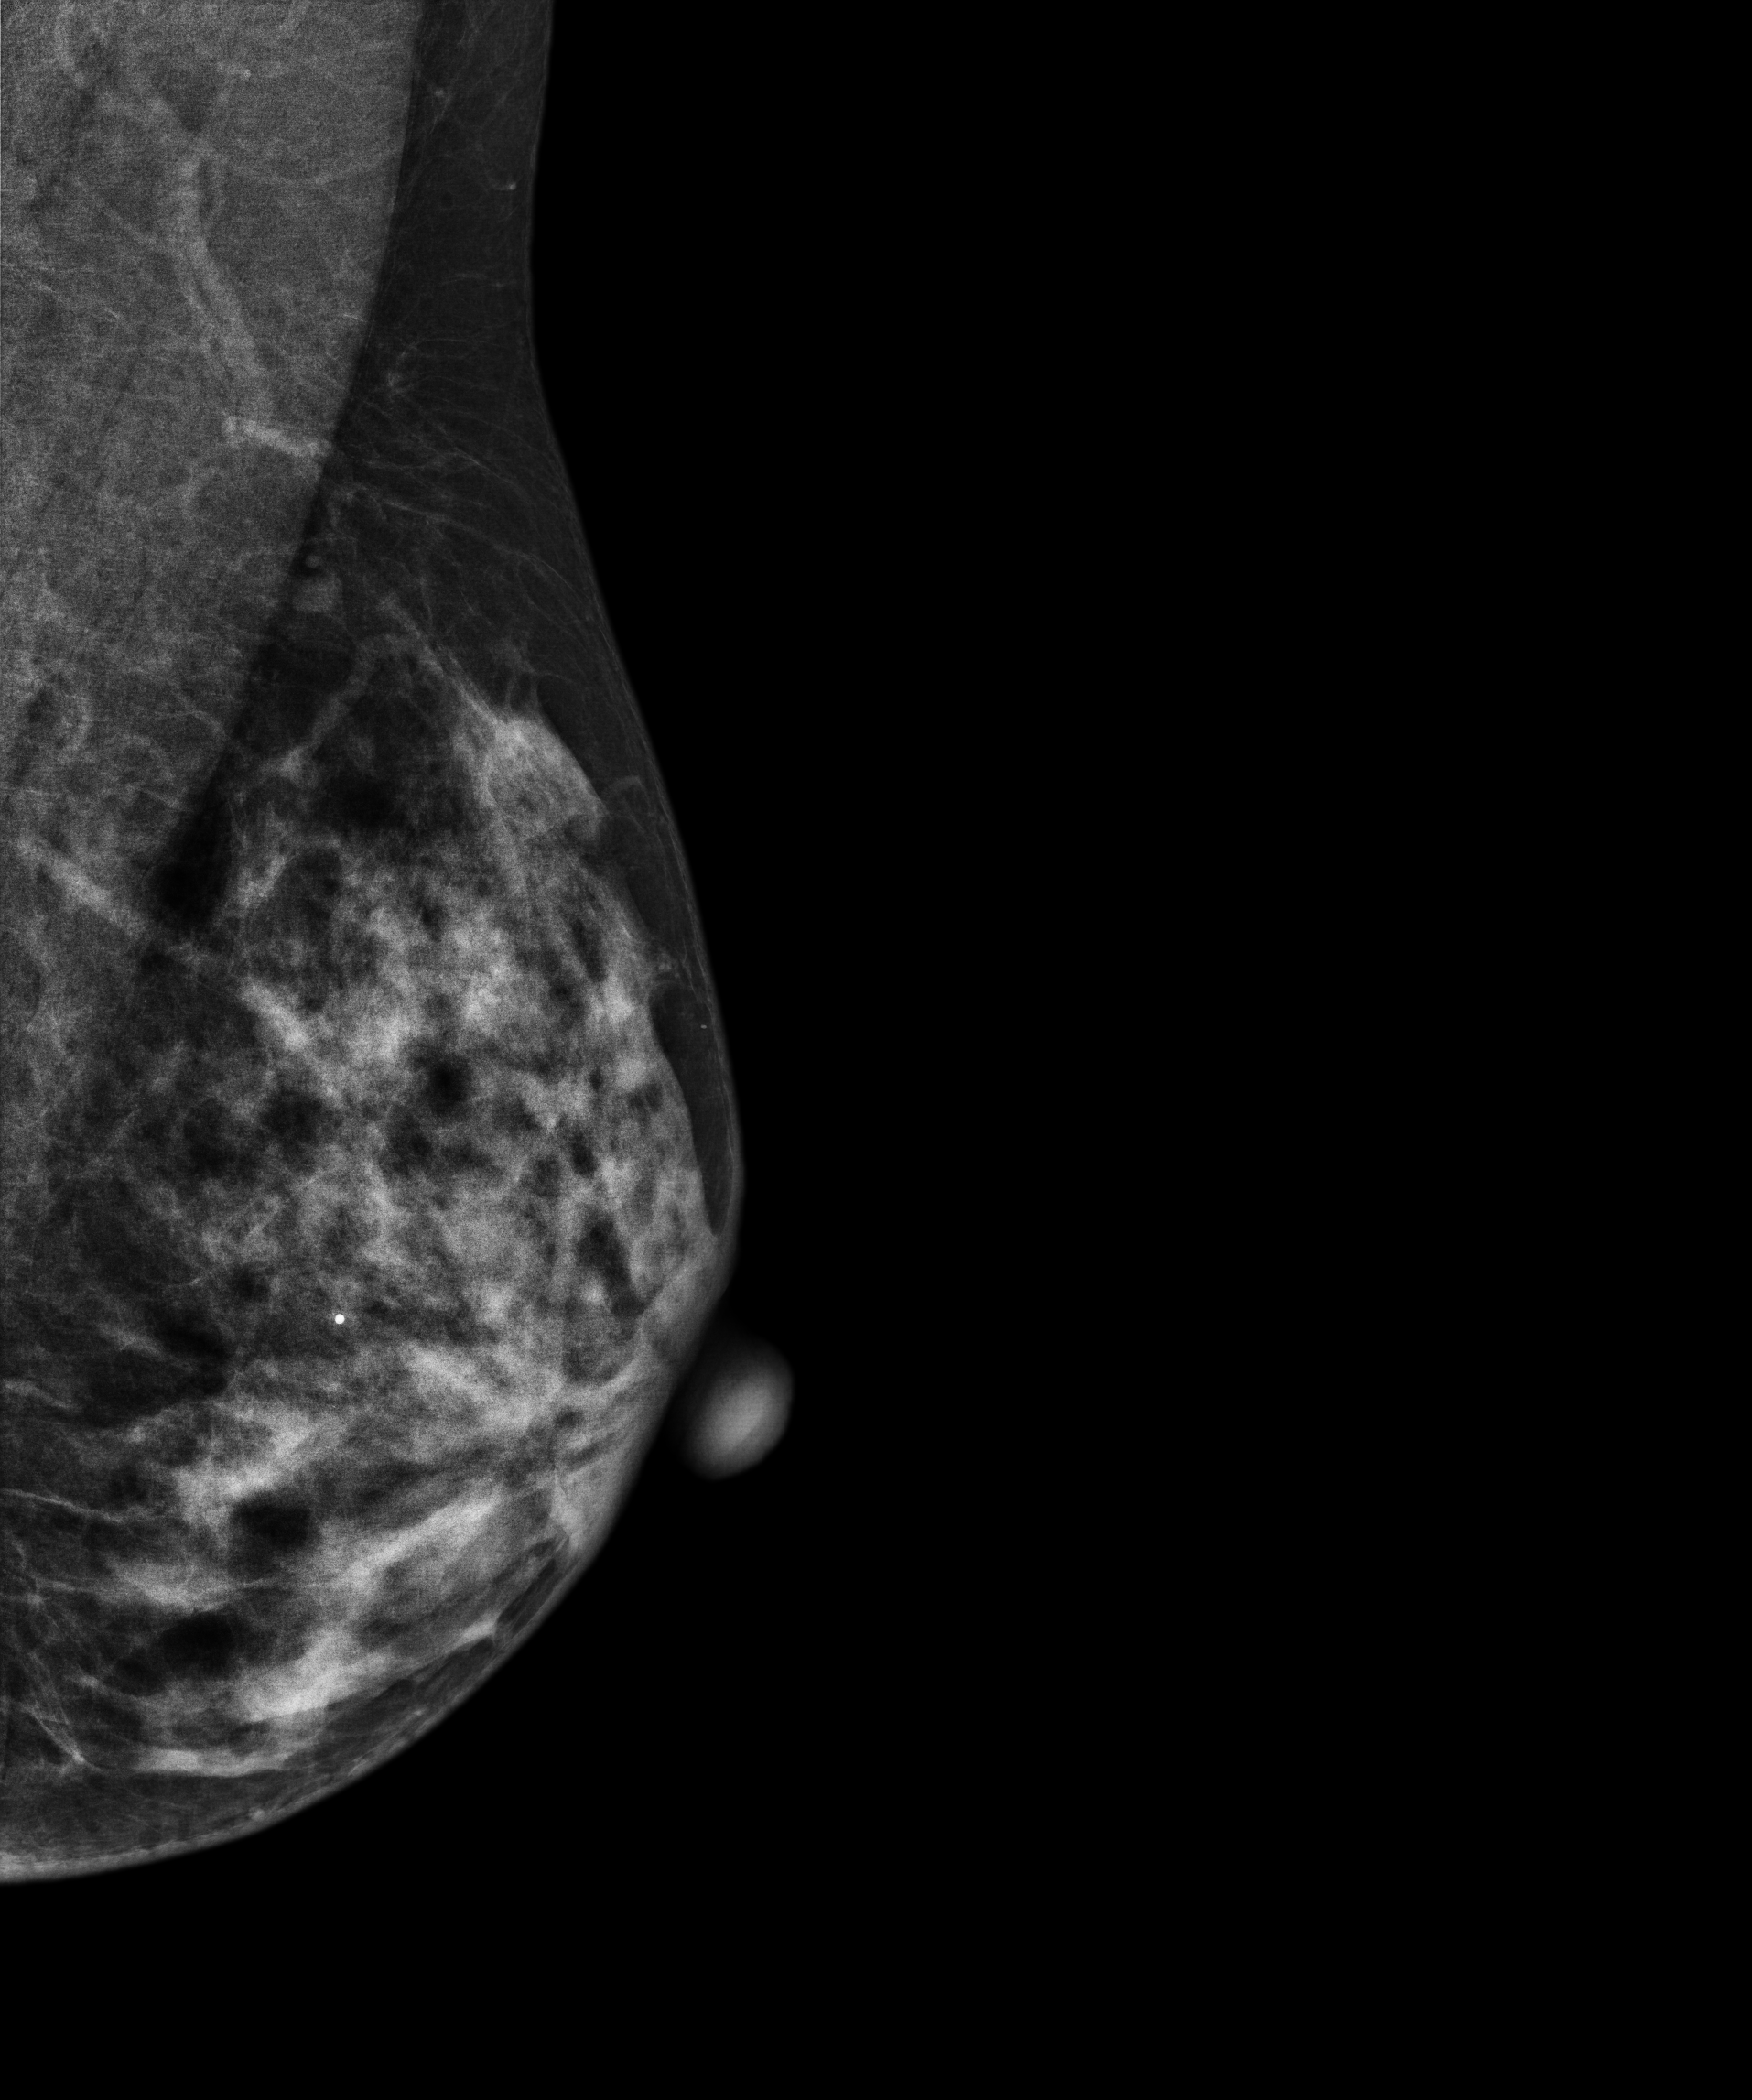
Mammogram — left medio-lateral oblique. Patient age 50.
Contralateral breast — no documented abnormality on this side.